Mammogram — right medio-lateral oblique. Patient age 44.
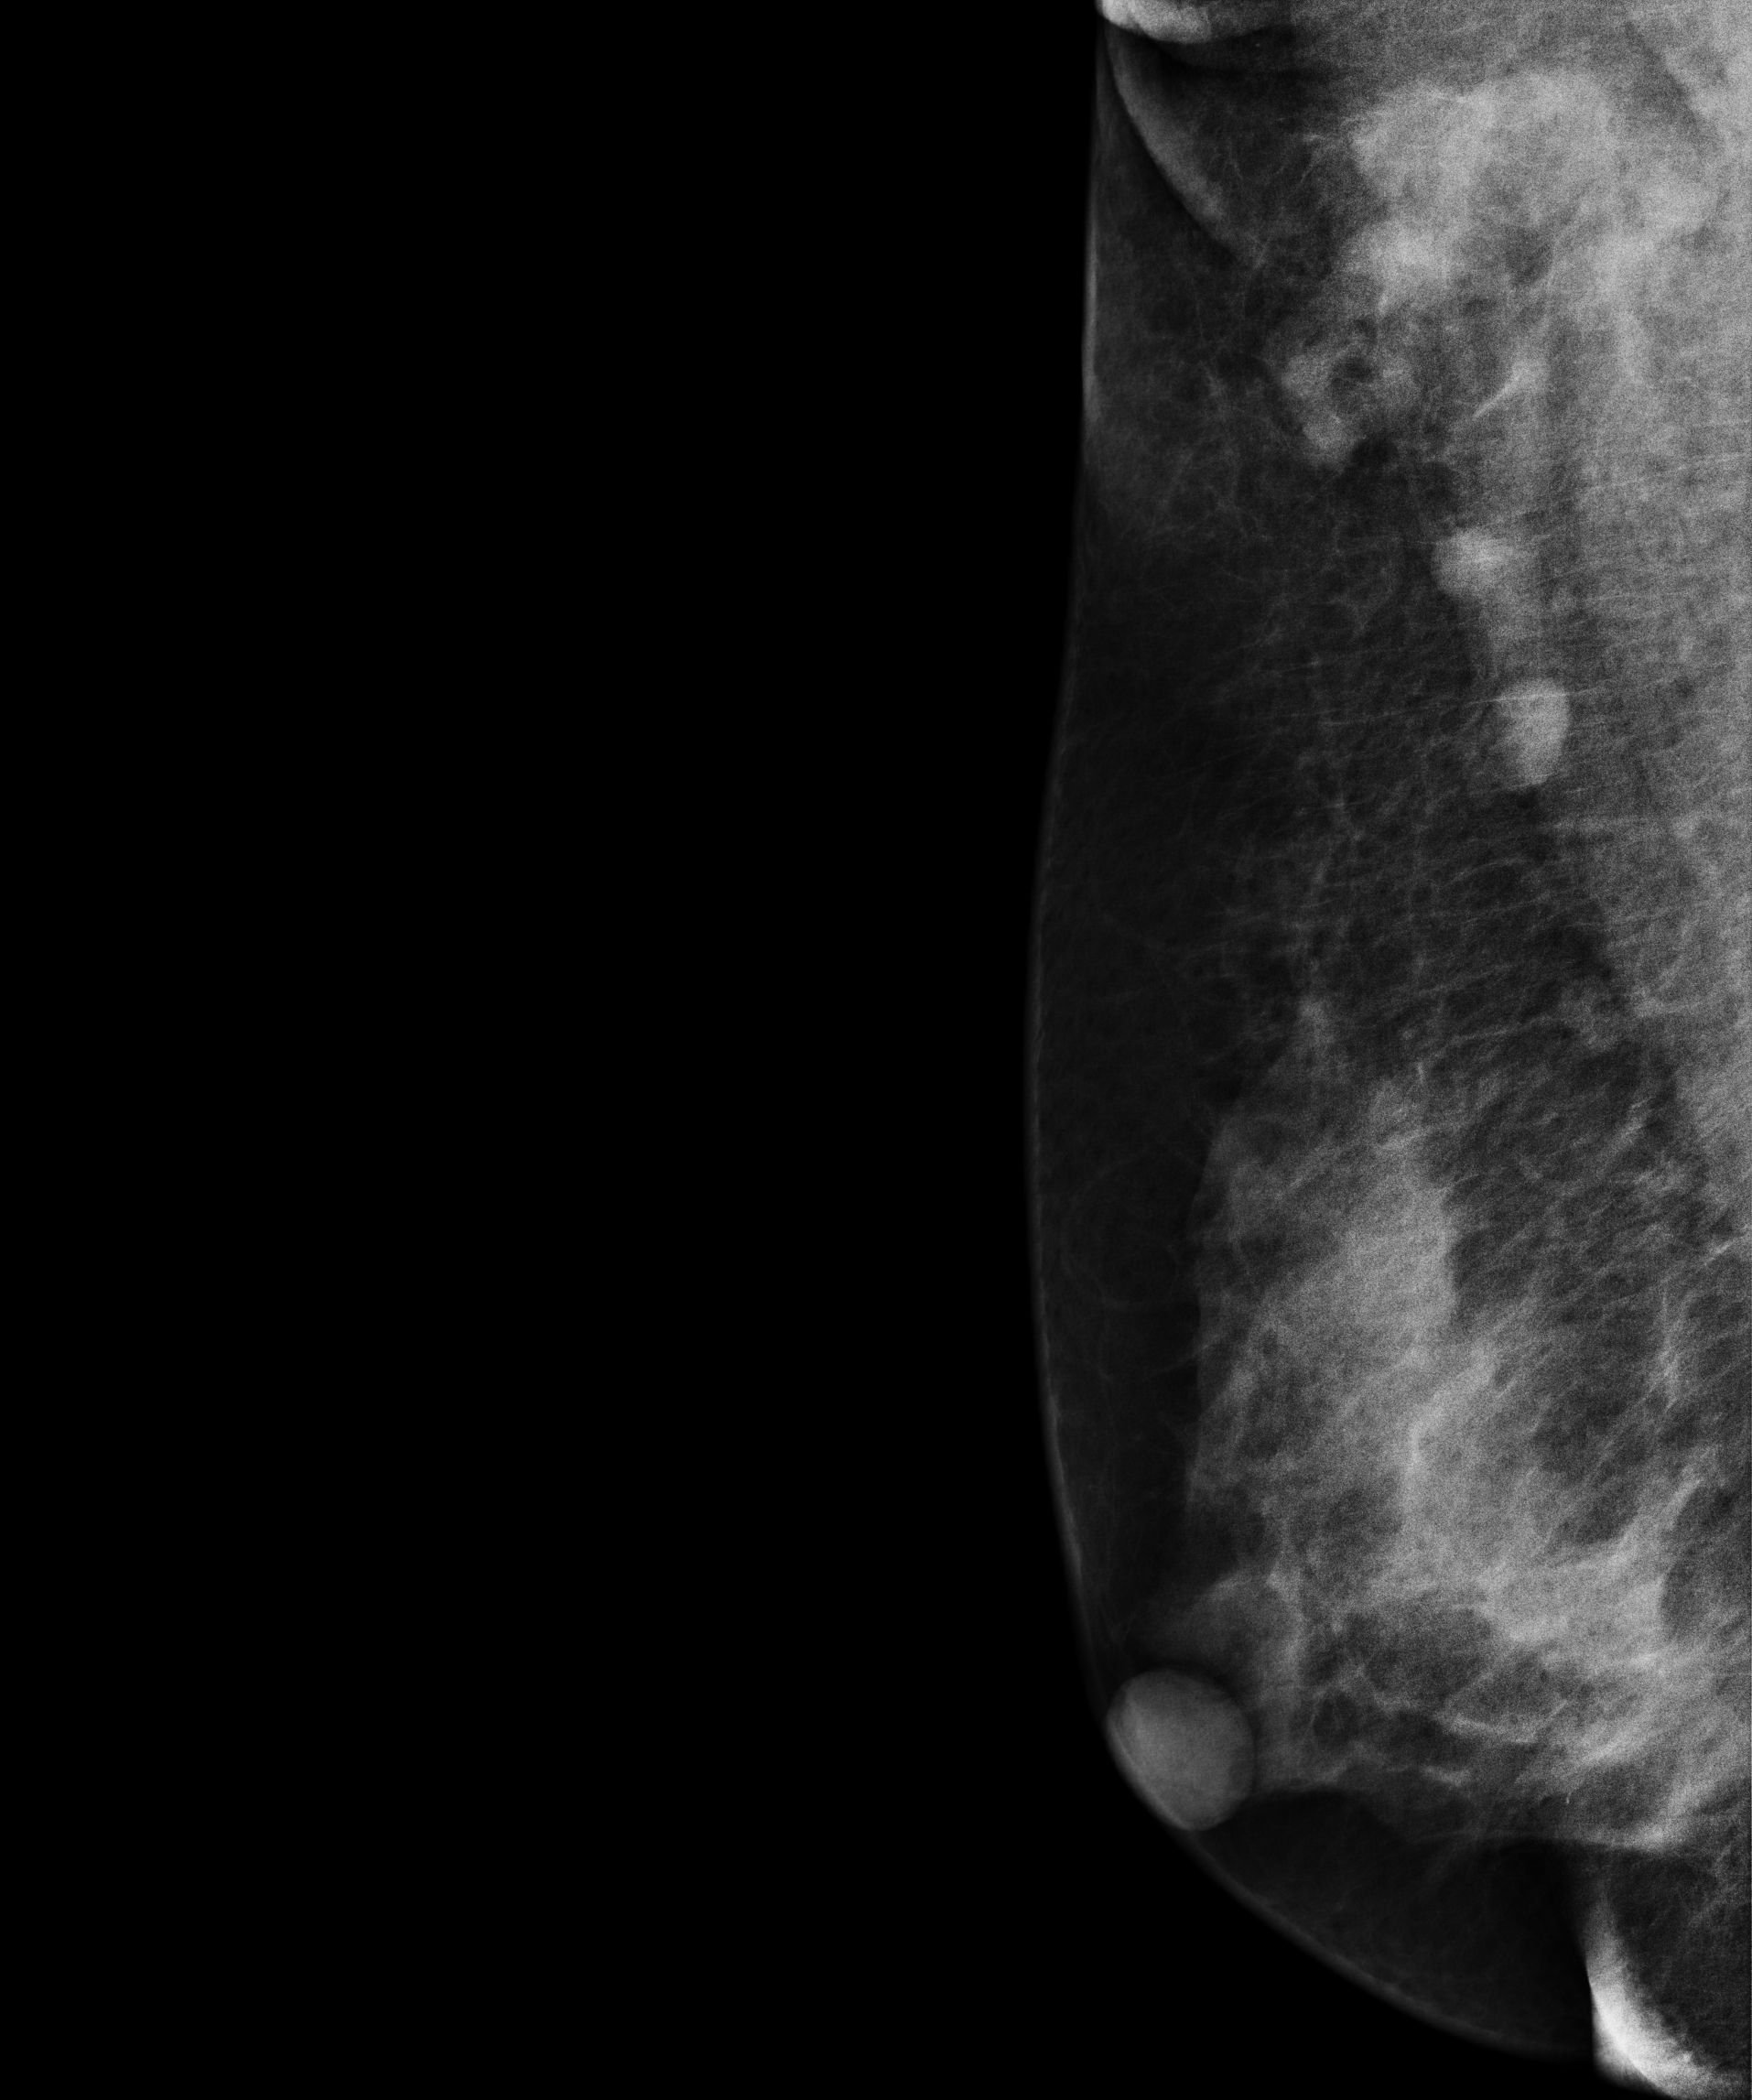
This breast has a mass, pathology-confirmed malignant.